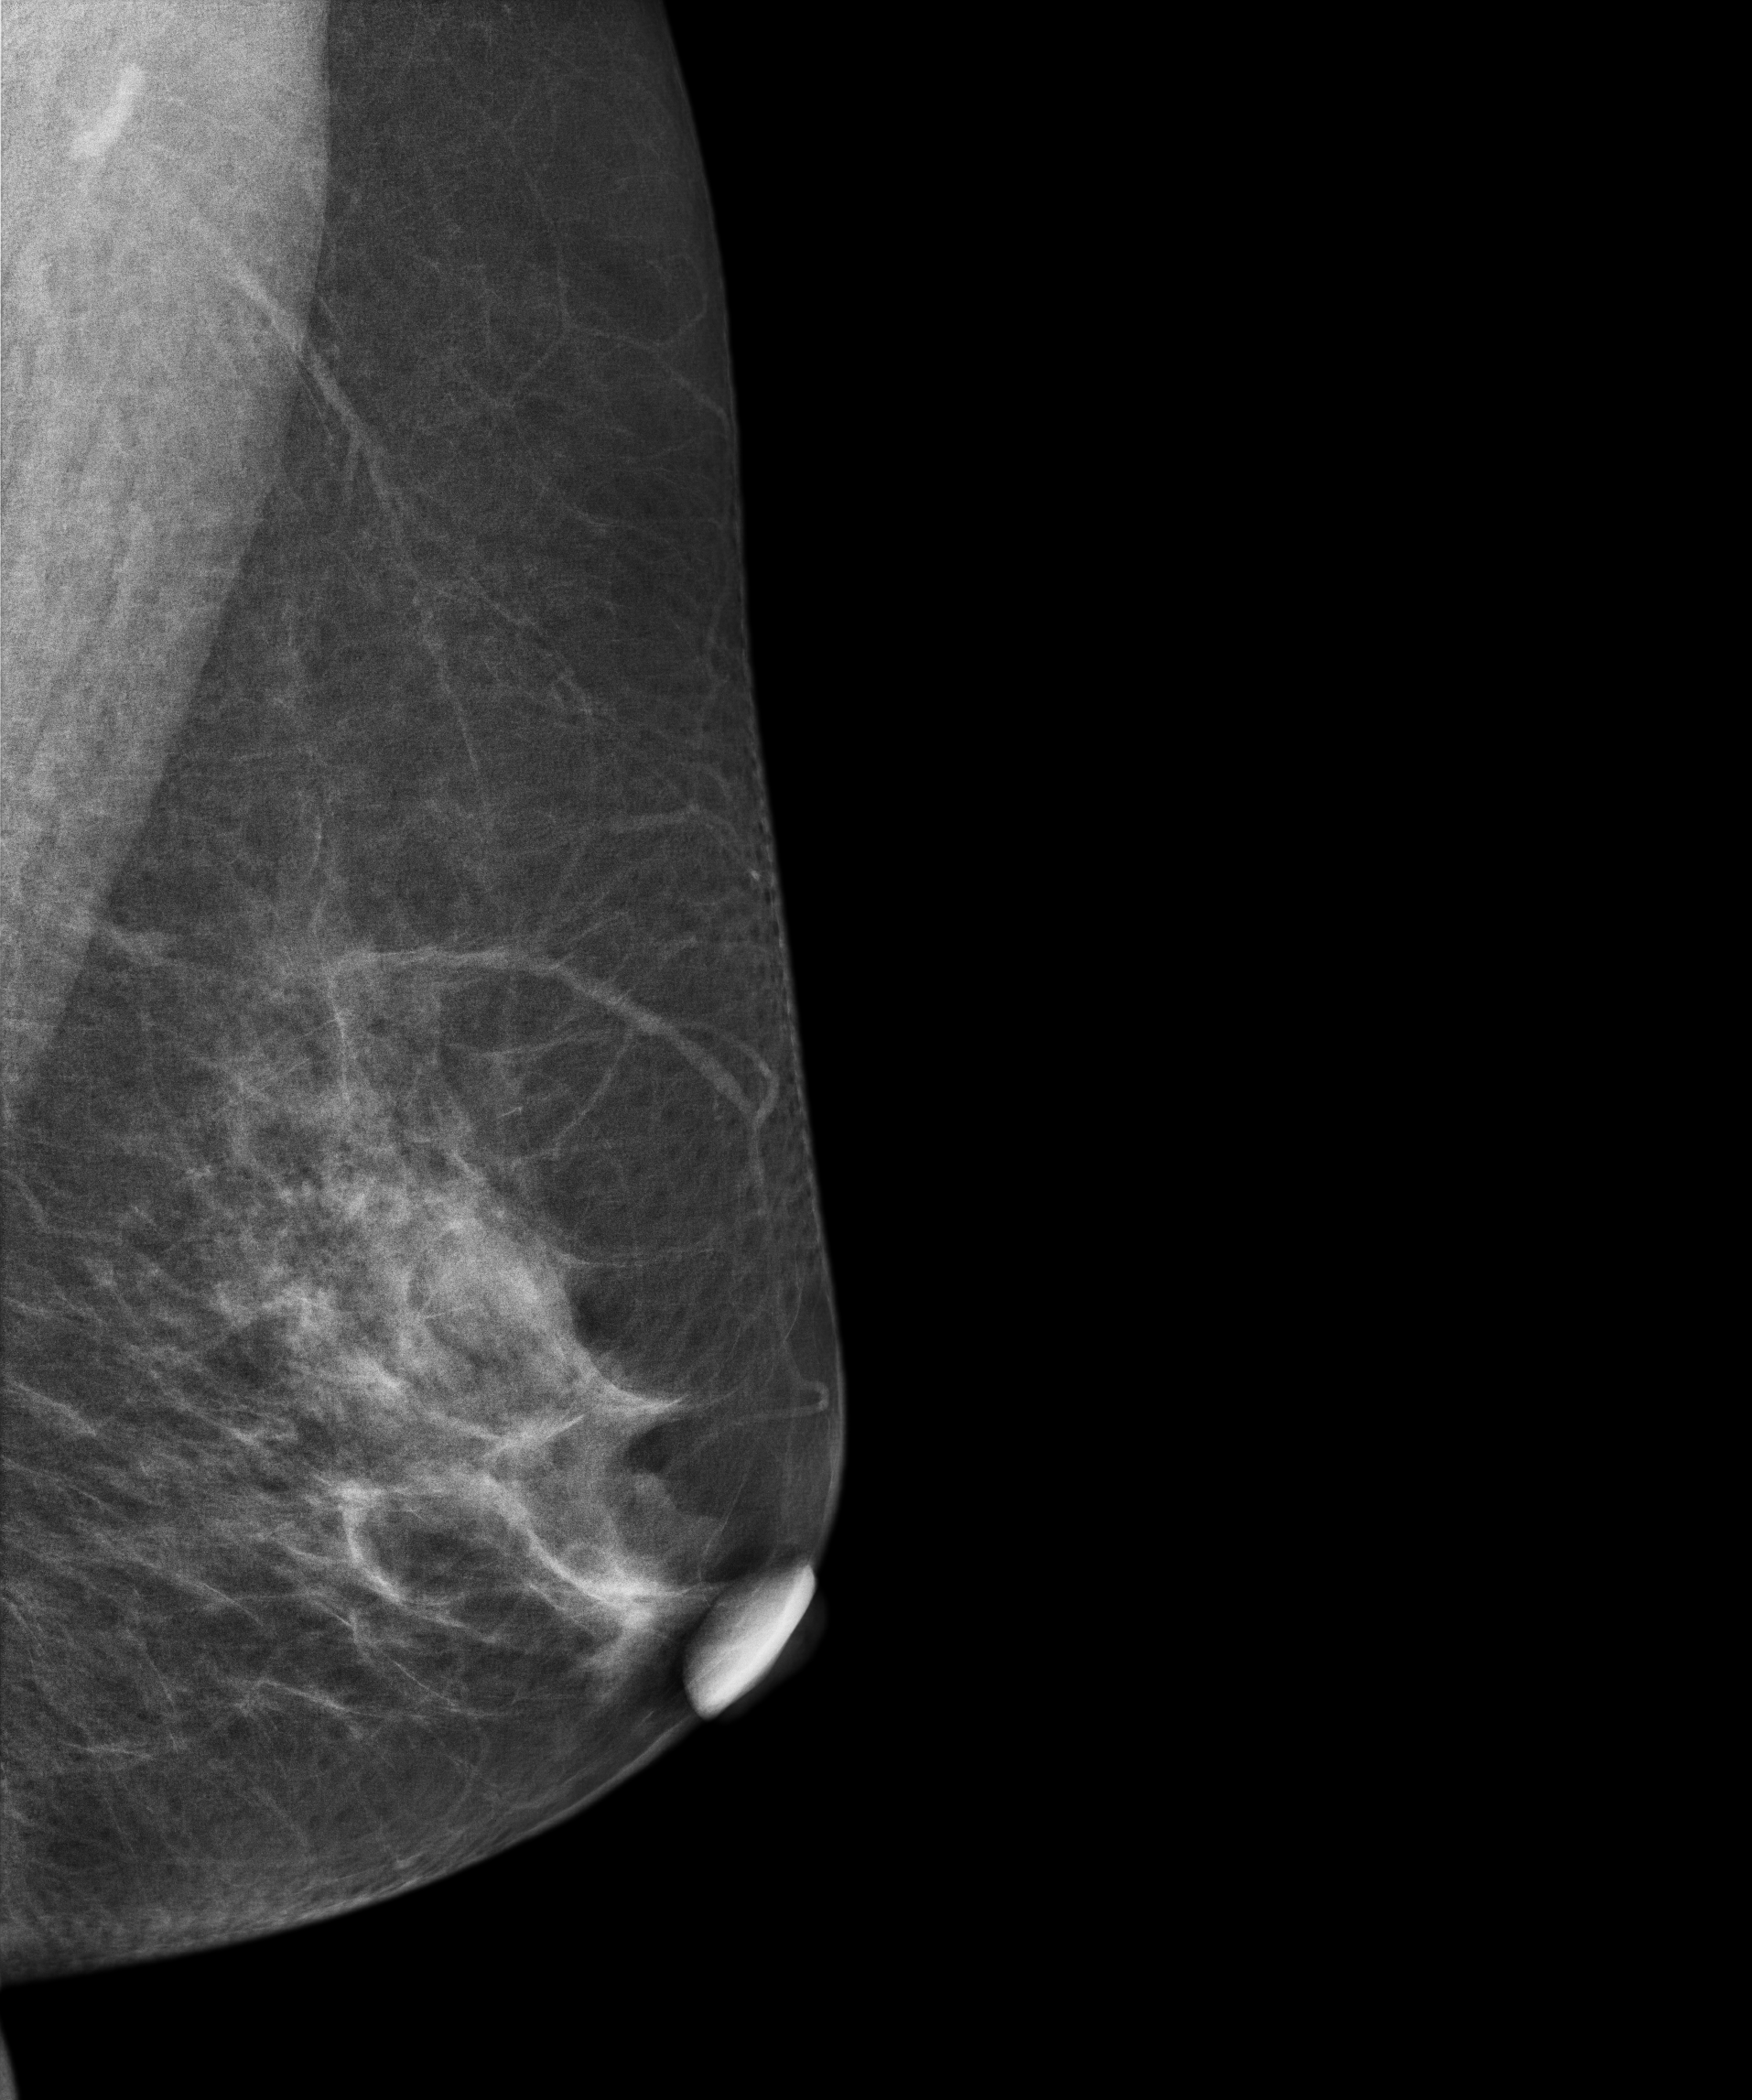
MLO mammogram of the left breast. Patient age 50.
Contralateral breast — no documented abnormality on this side.